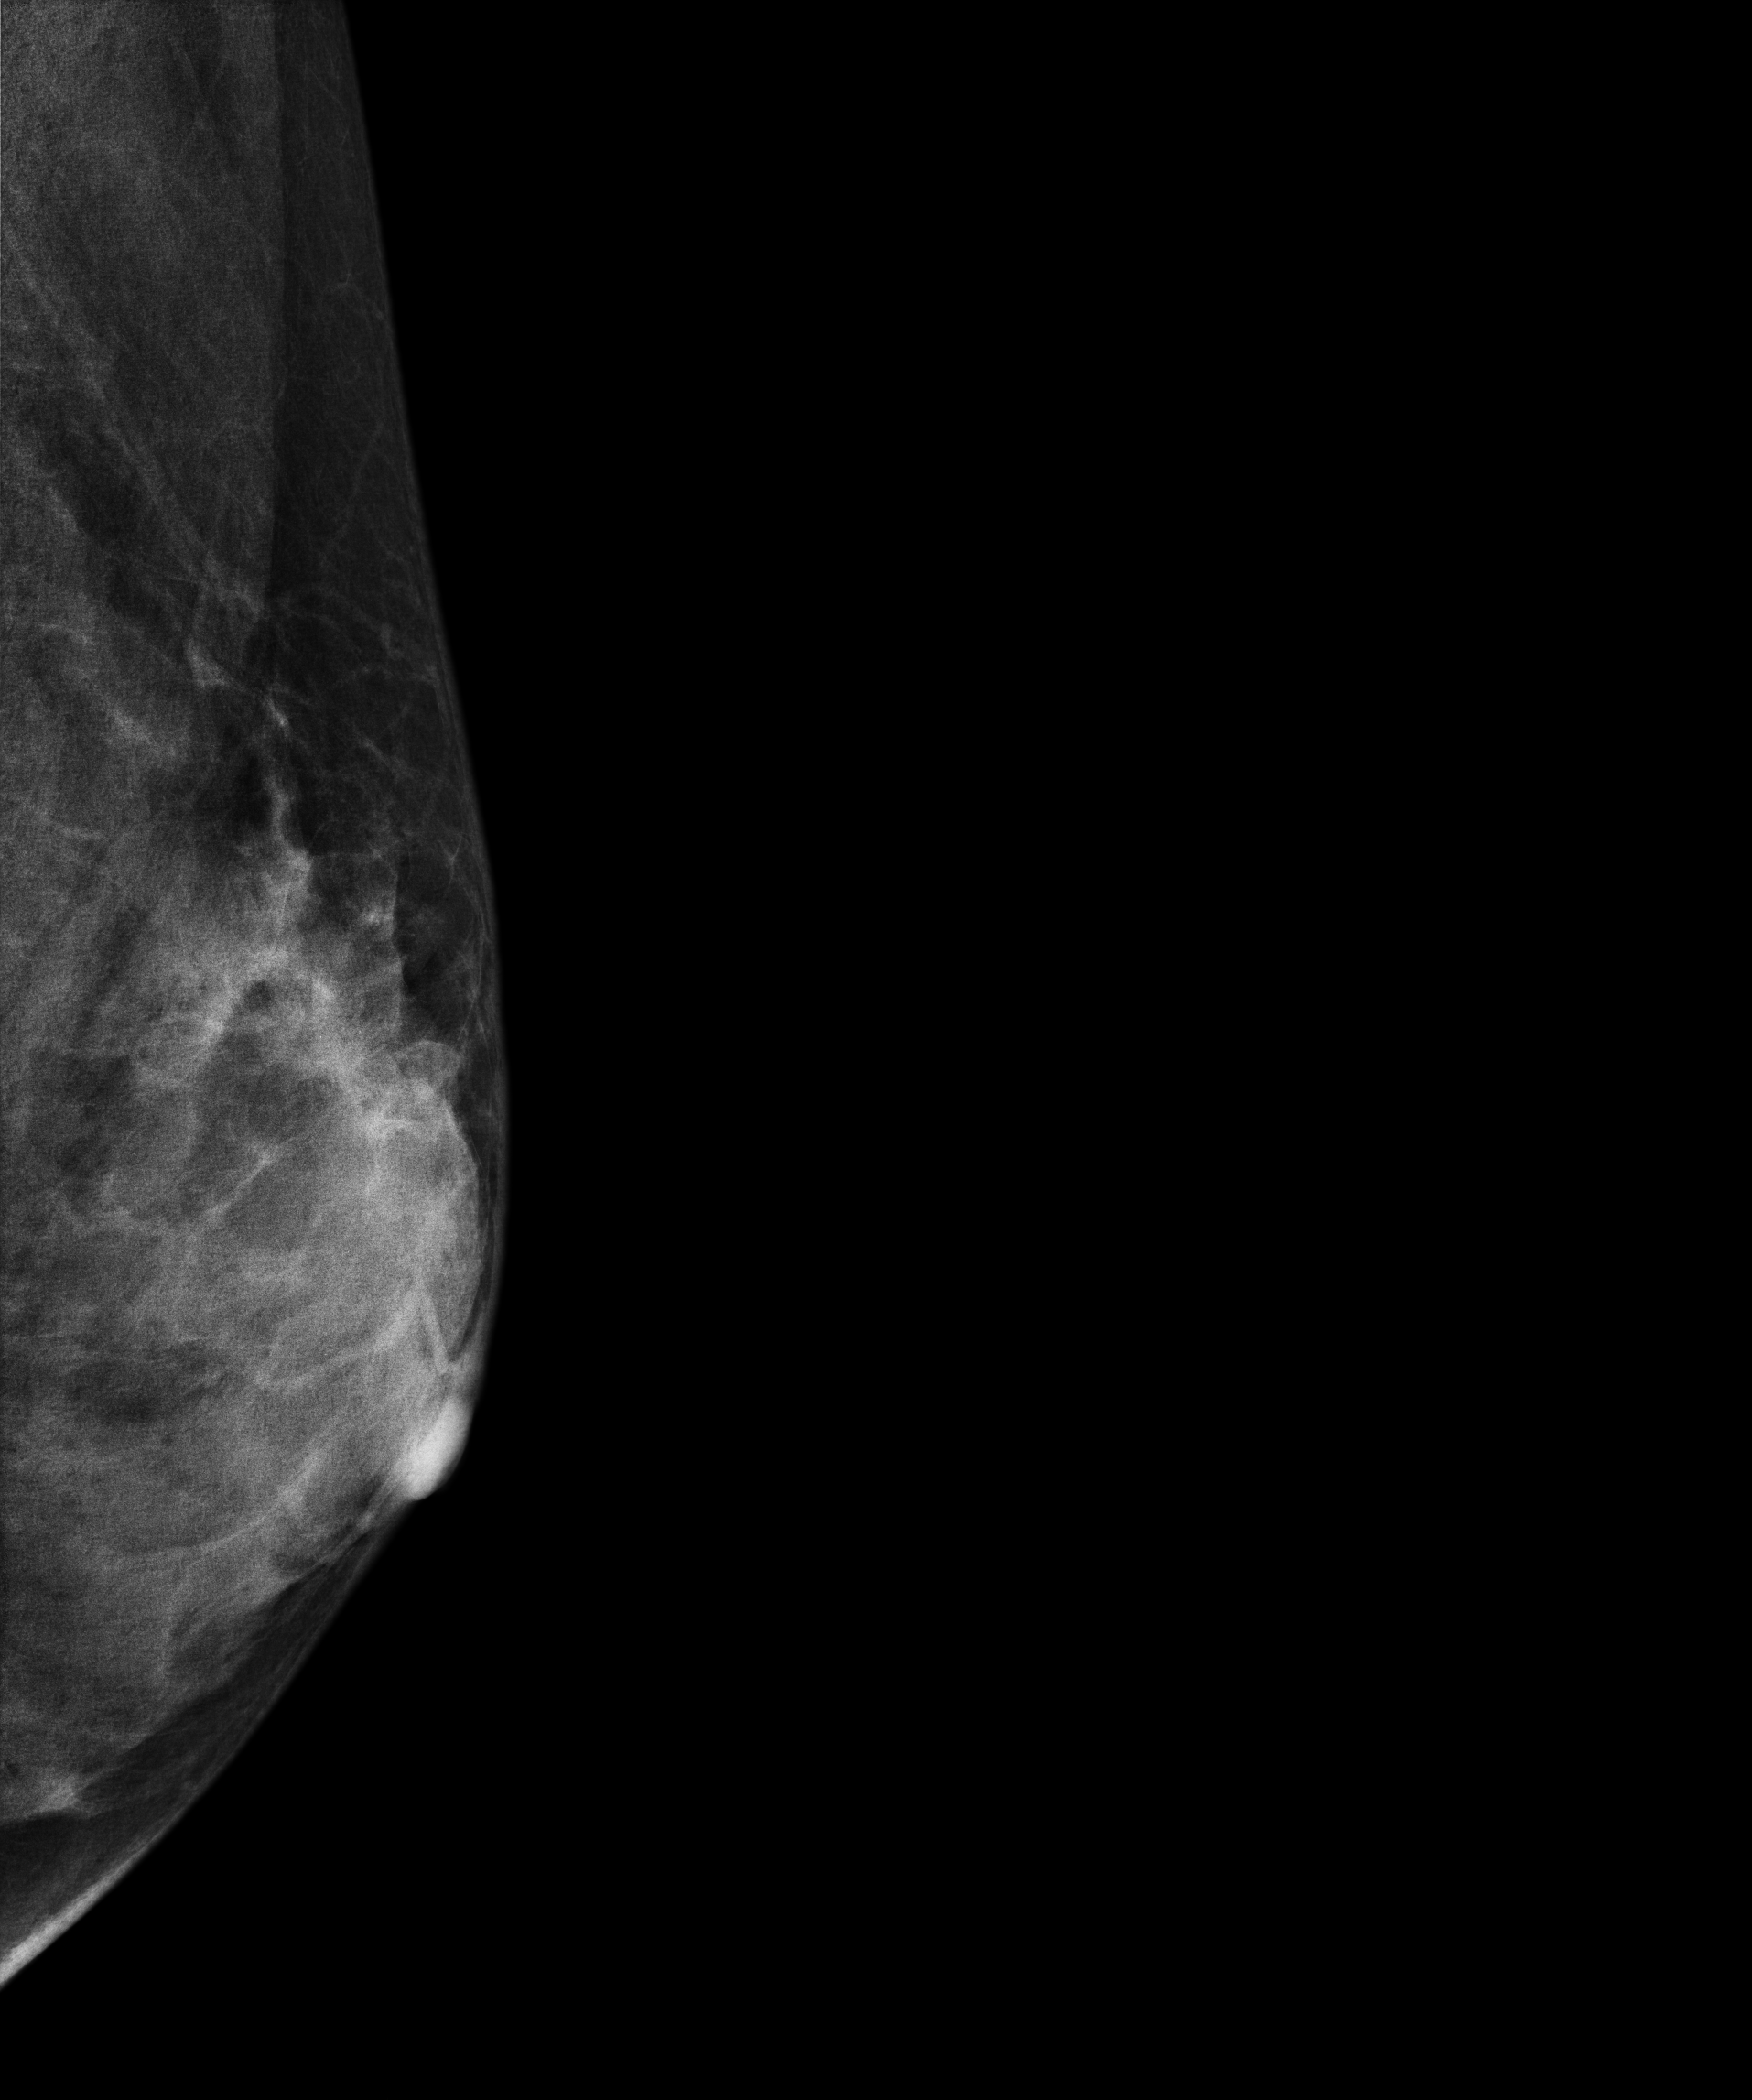
Medio-lateral oblique mammogram of the left breast. Patient age 45.
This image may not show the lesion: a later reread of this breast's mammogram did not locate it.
This breast has a mass, biopsy-confirmed benign.